Cranio-caudal mammogram of the left breast. Patient age 75.
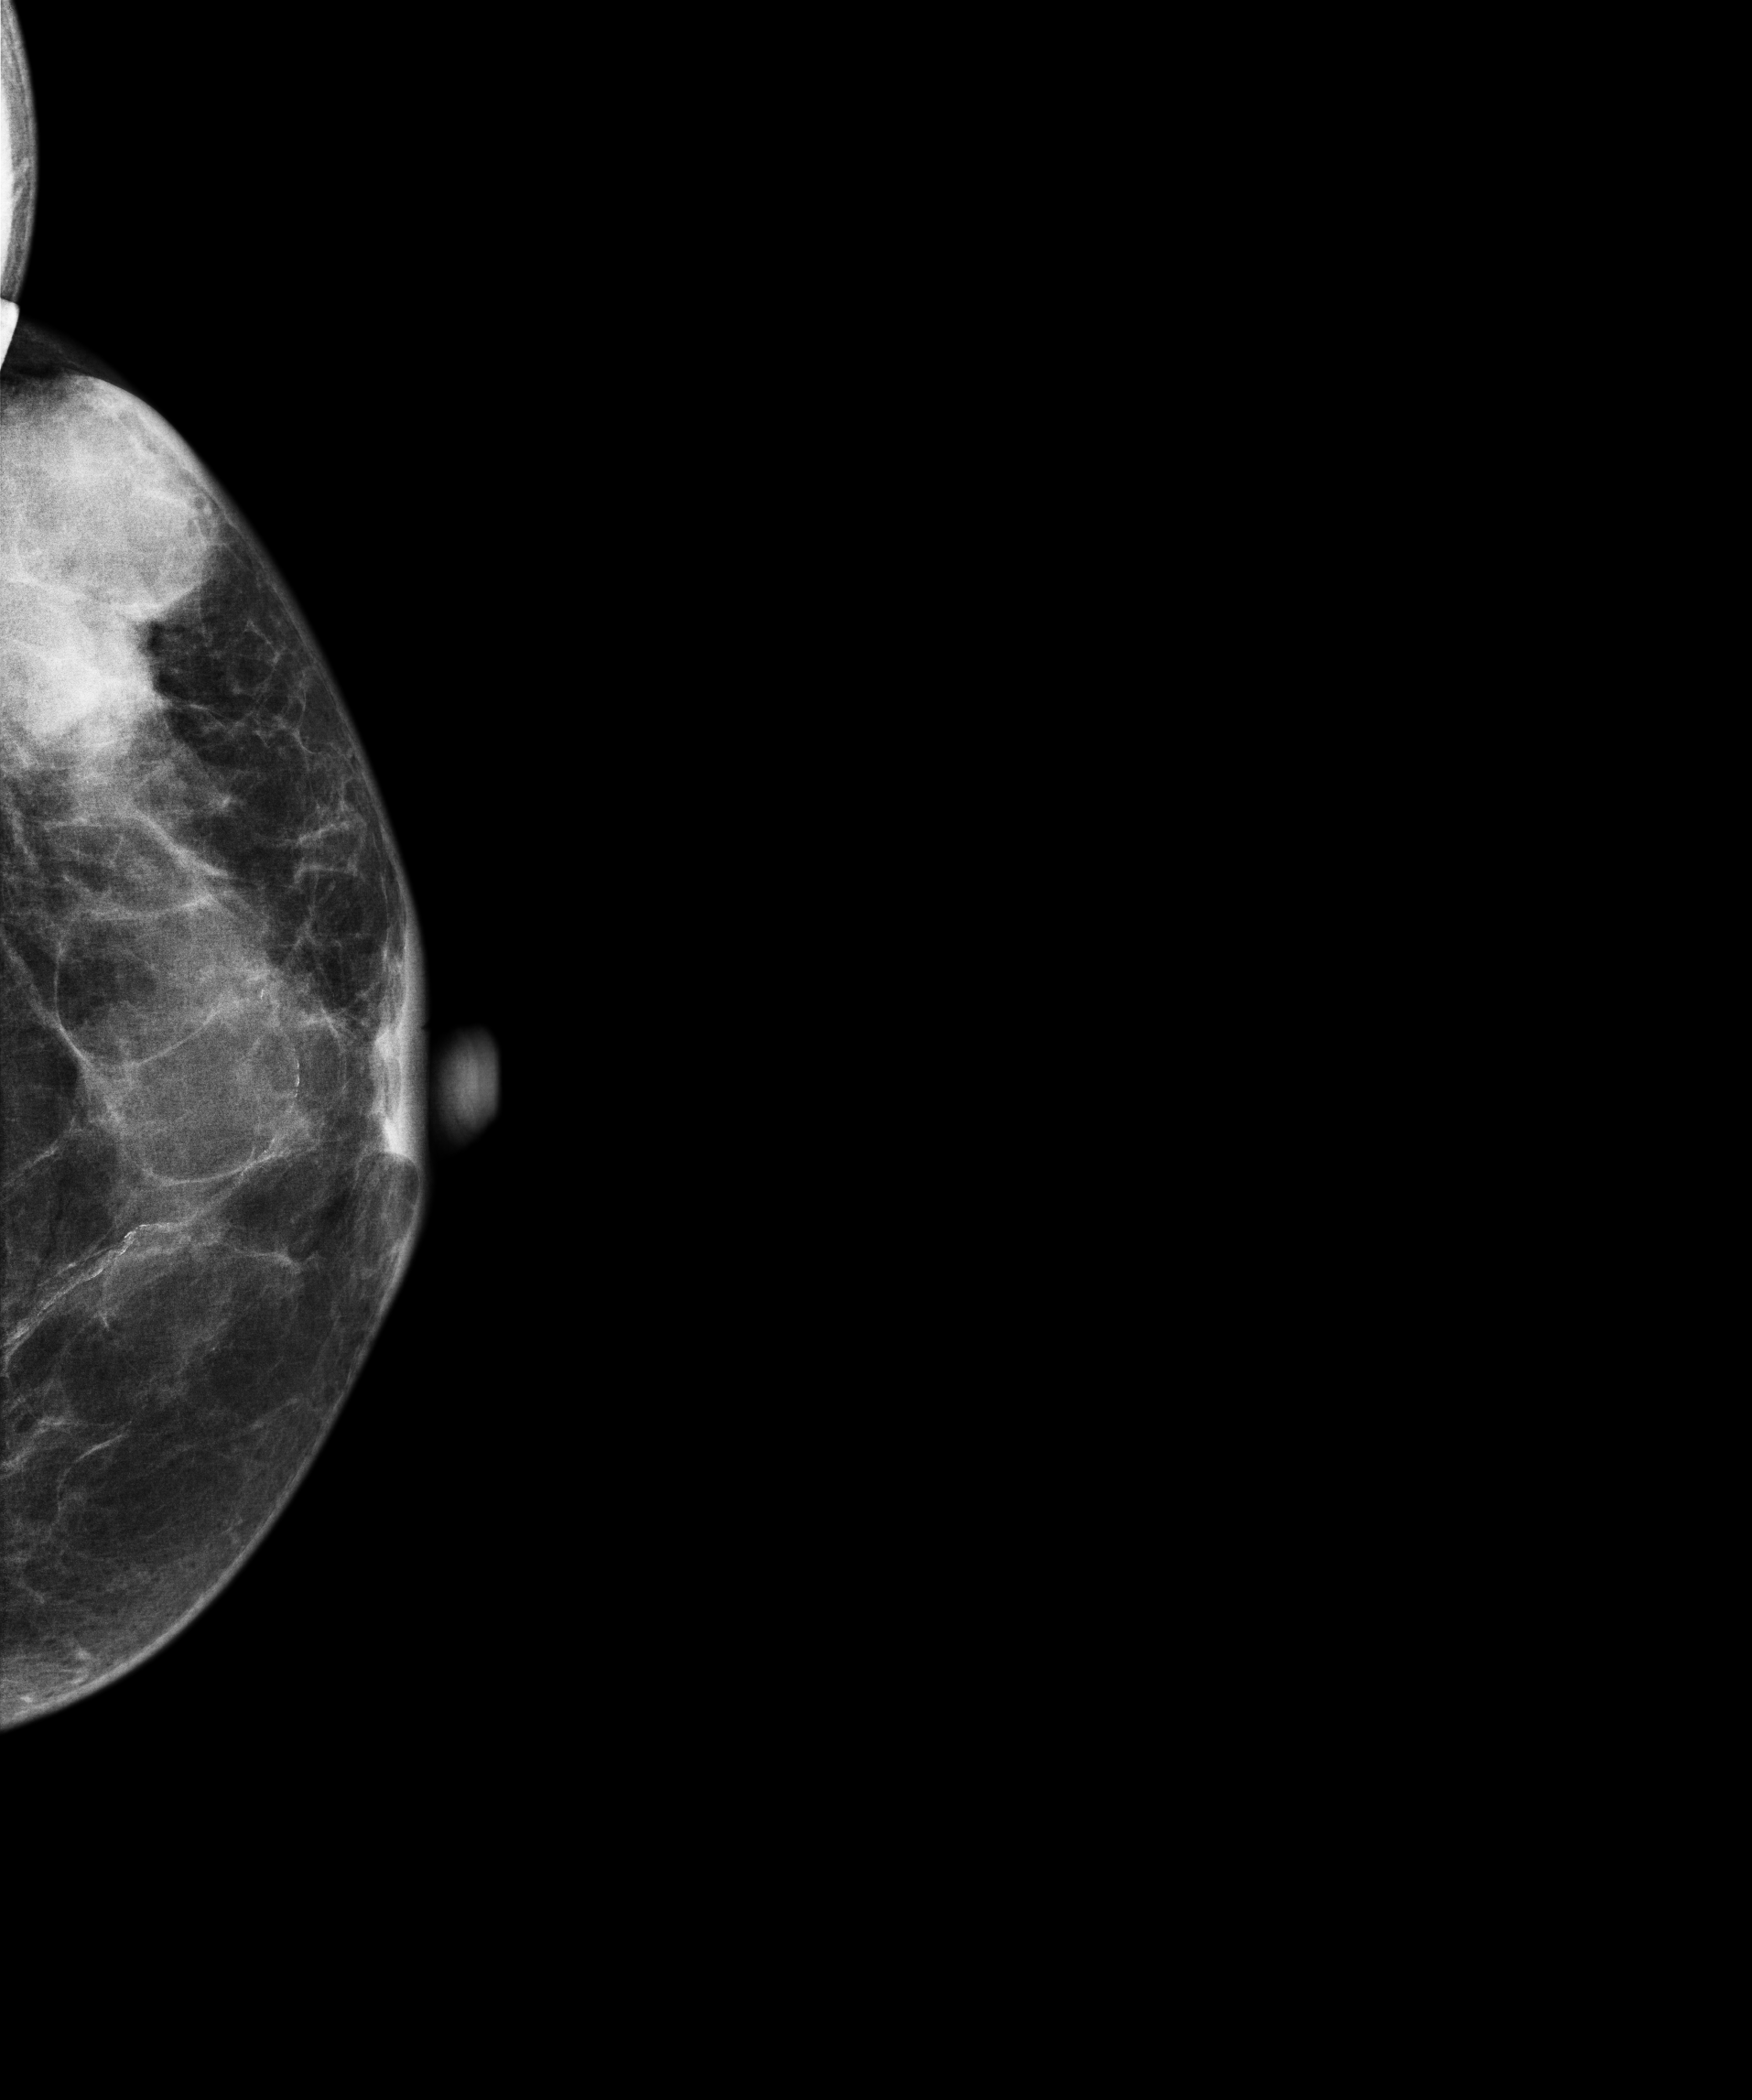
This breast has a mass, pathology-confirmed malignant.